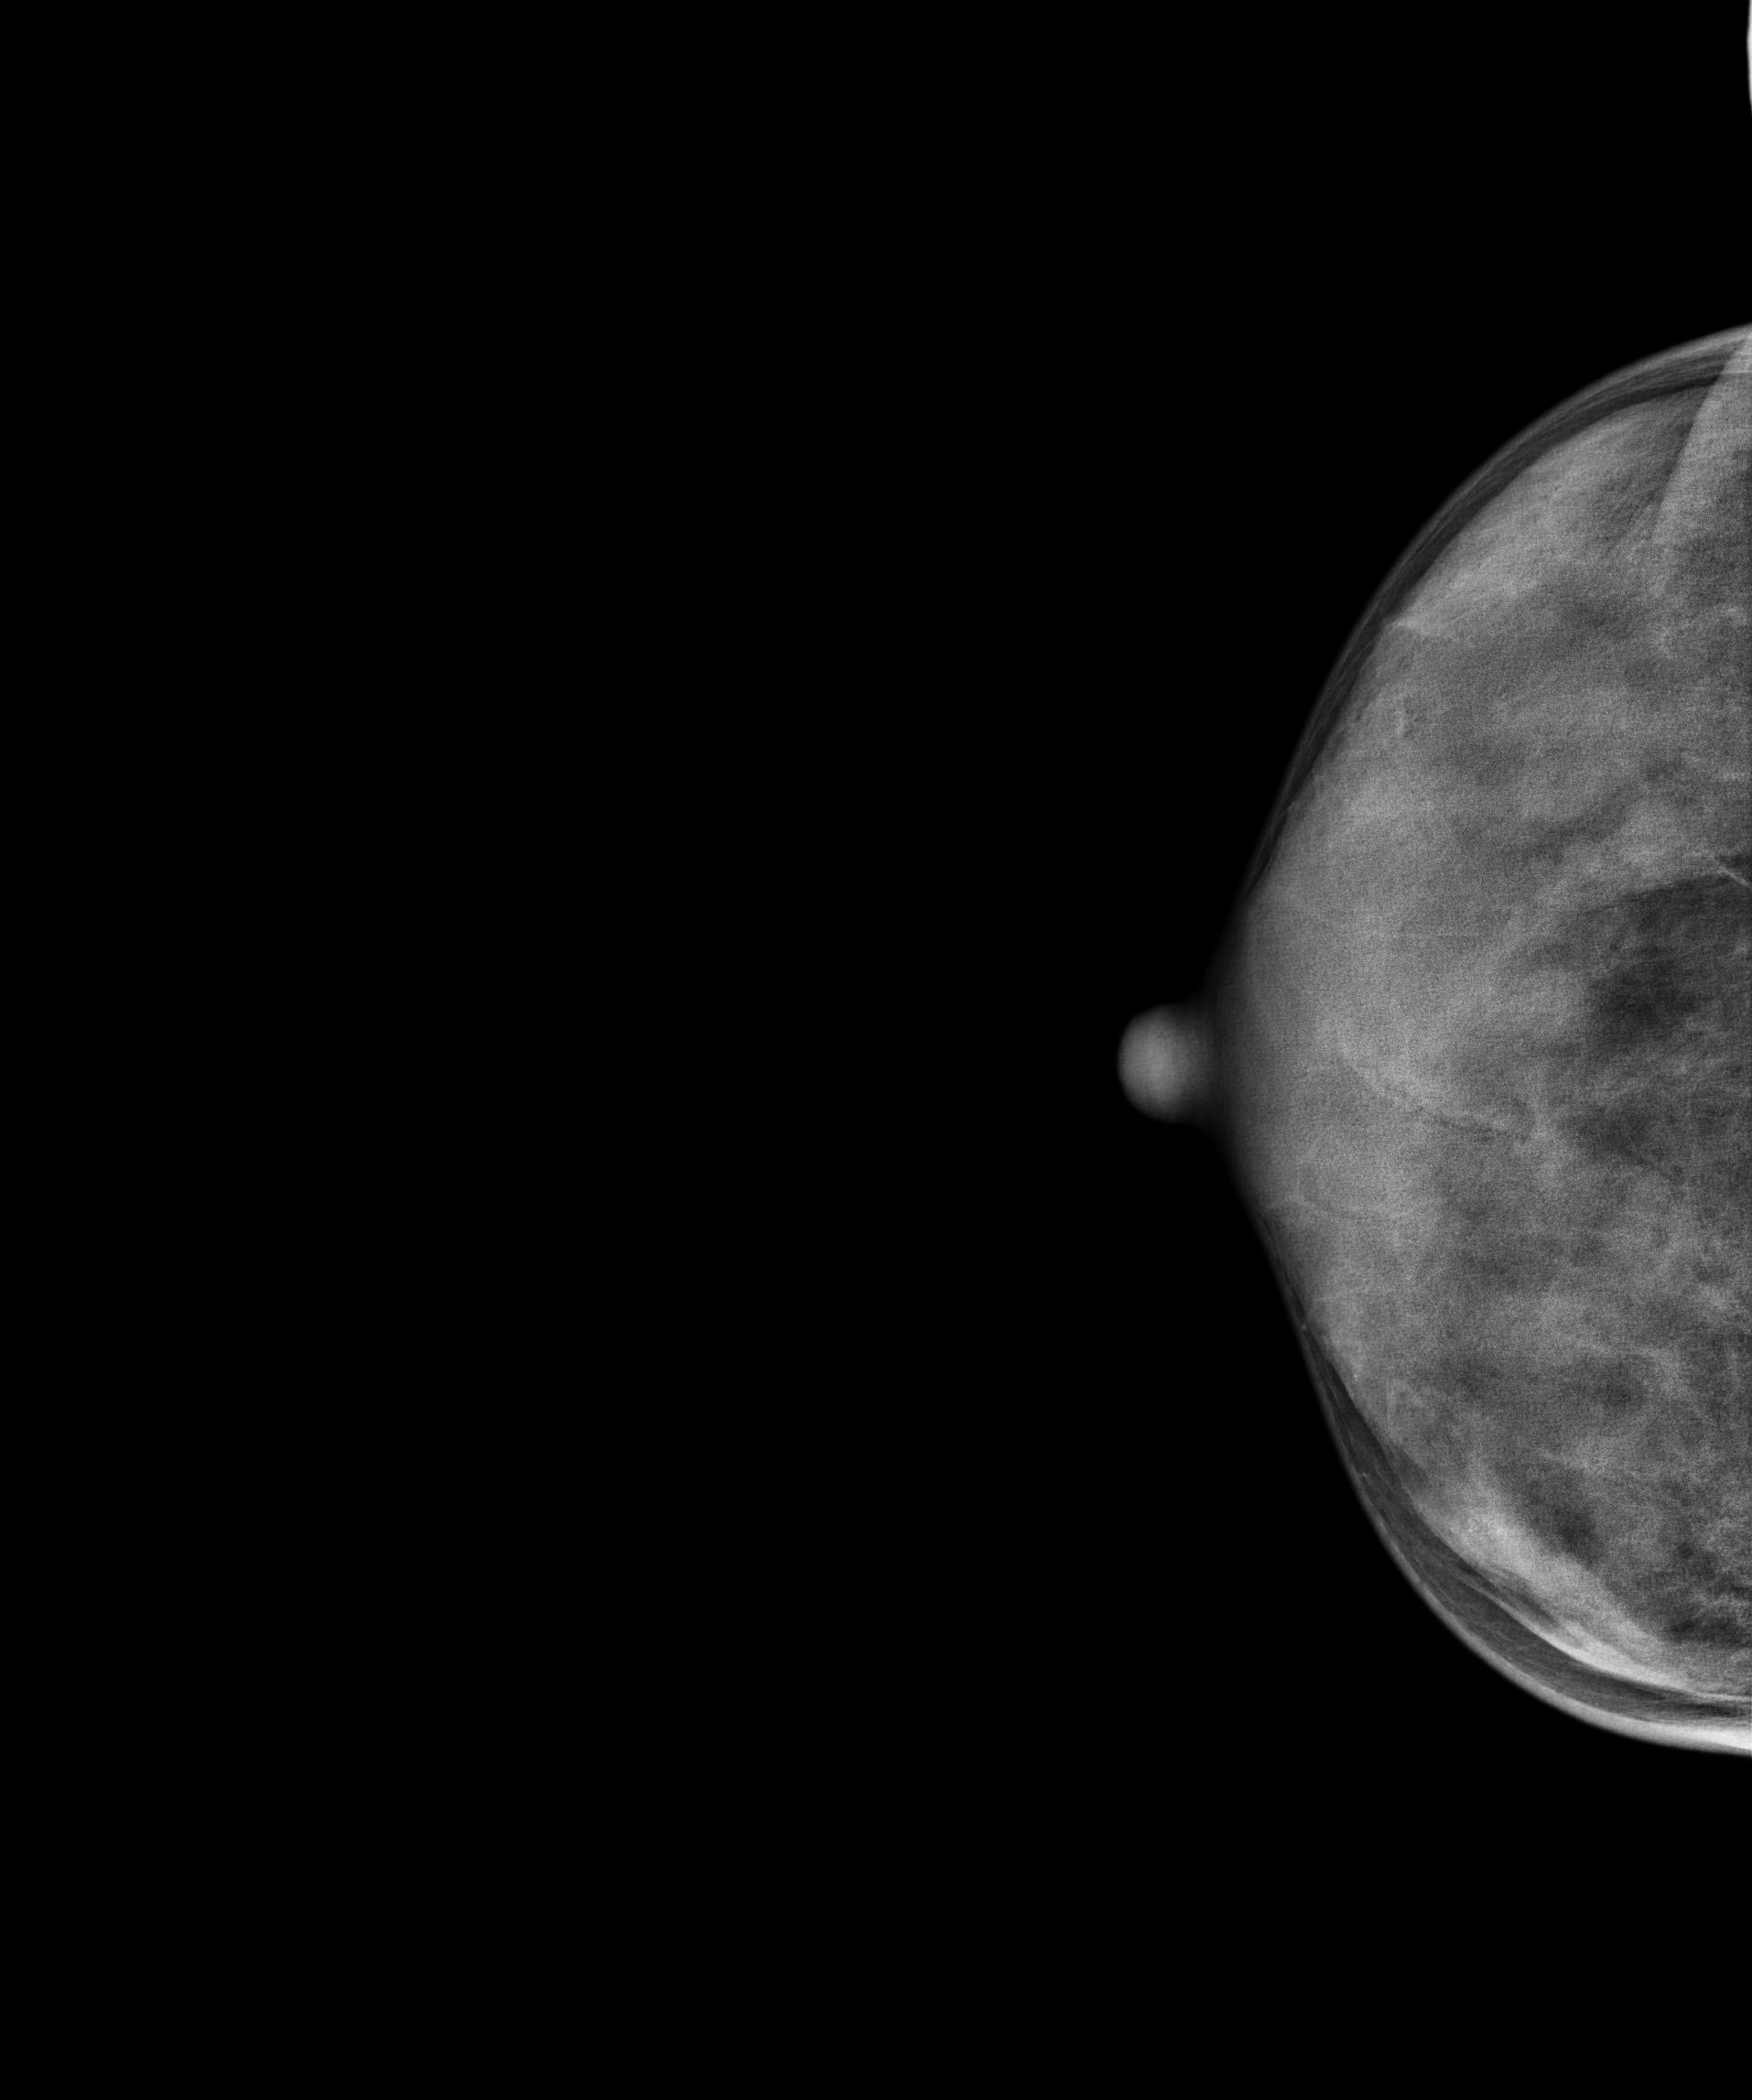
Mammogram — right CC. 42 y/o patient.
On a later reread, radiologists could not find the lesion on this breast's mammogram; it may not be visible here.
This breast has a mass, biopsy-proven benign.